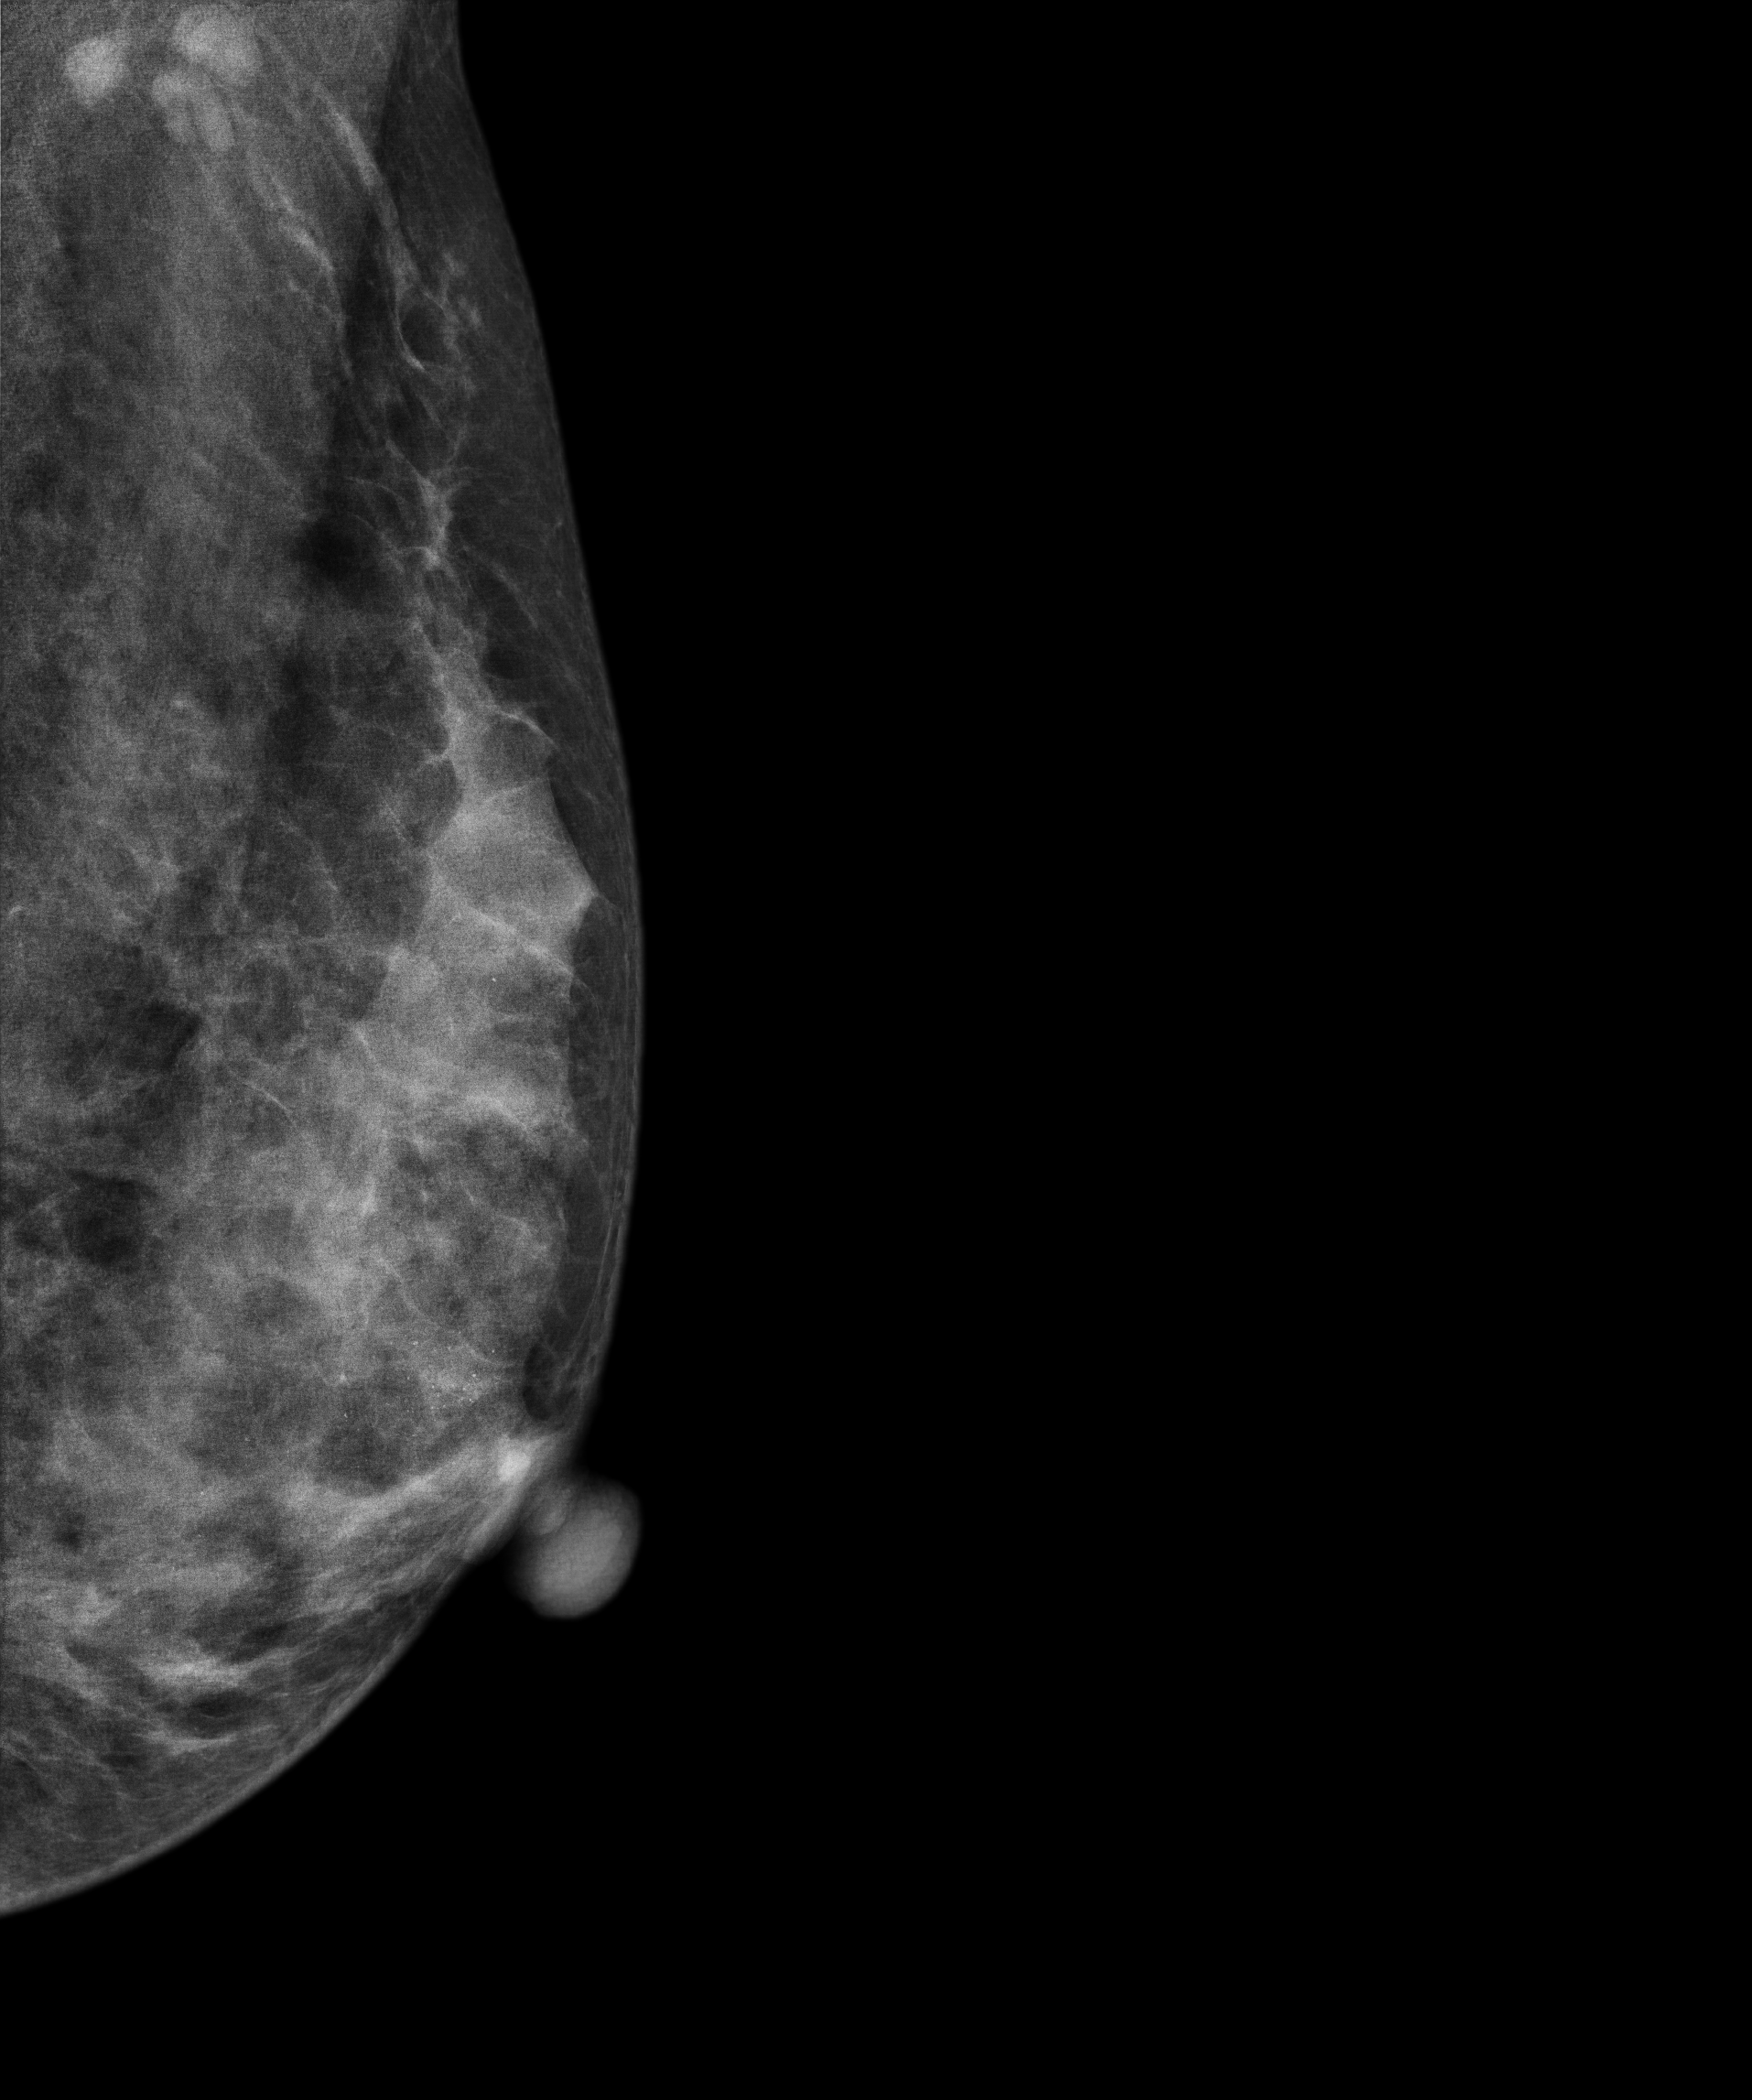
MLO mammogram of the left breast. Patient age 33.
Contralateral breast — no documented abnormality on this side.